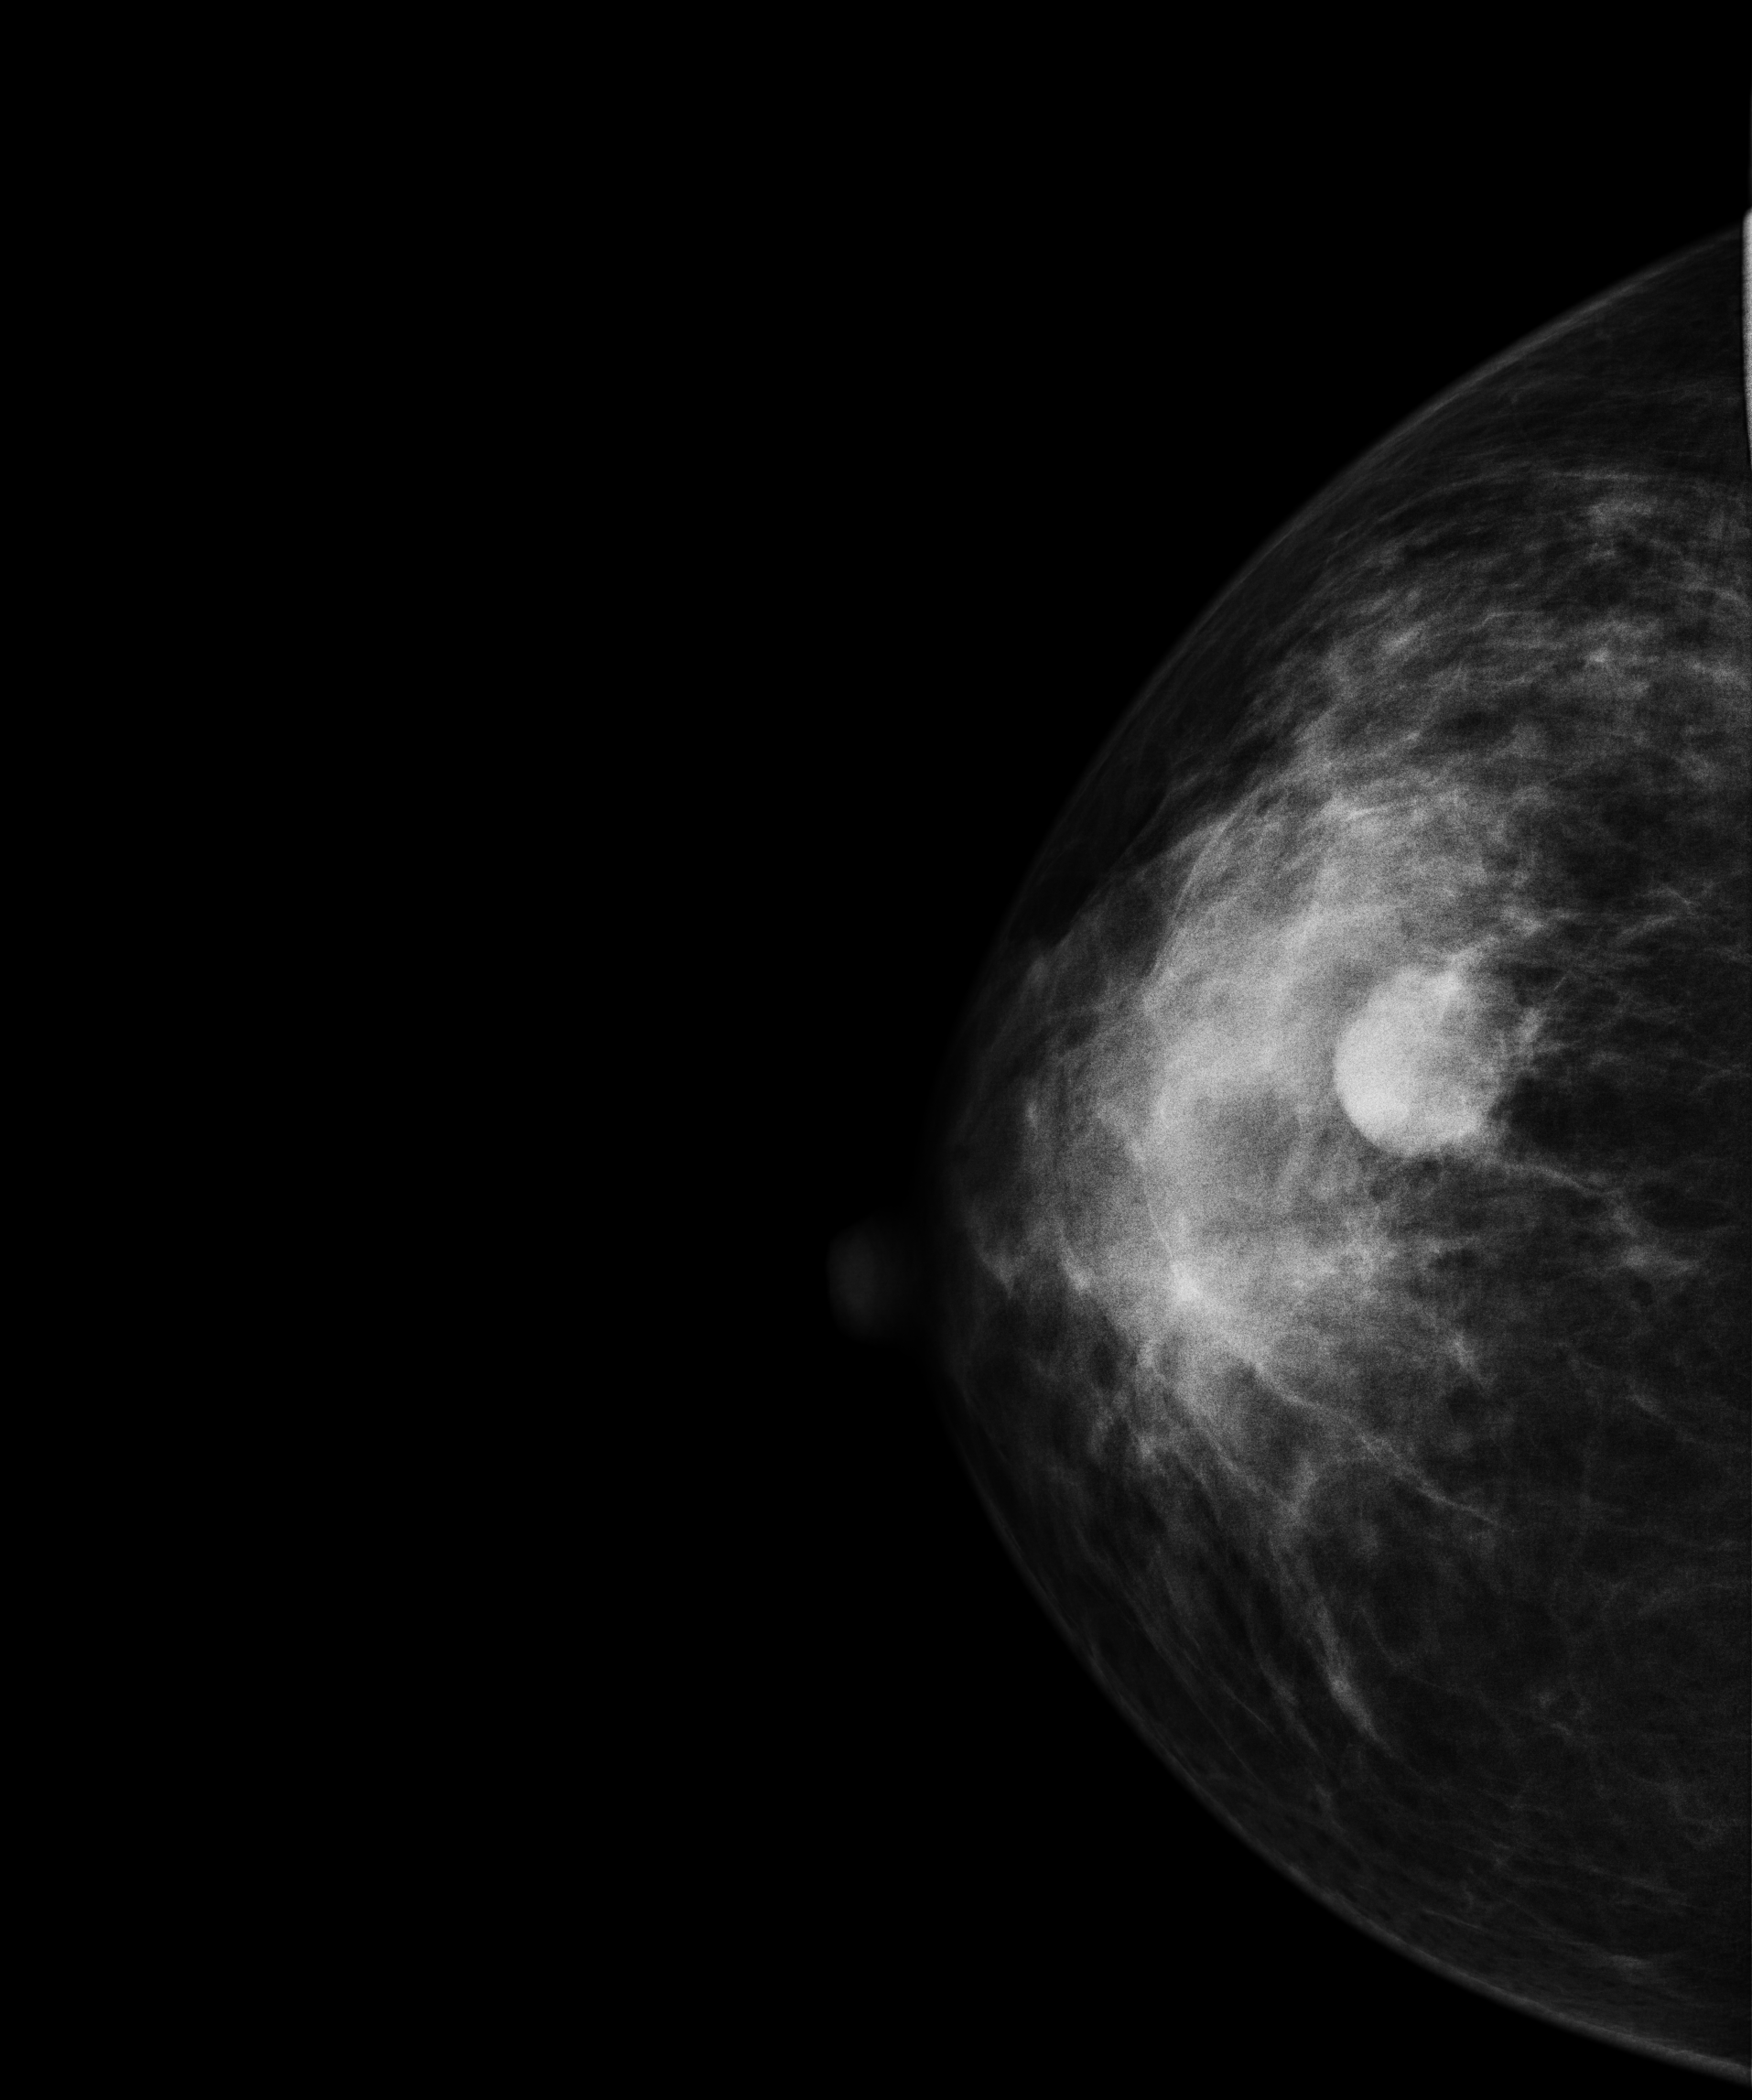
Digital mammography. Right breast, cranio-caudal projection. 32 y/o patient.
This breast has a mass, biopsy-confirmed malignant. Molecular subtype: luminal B.